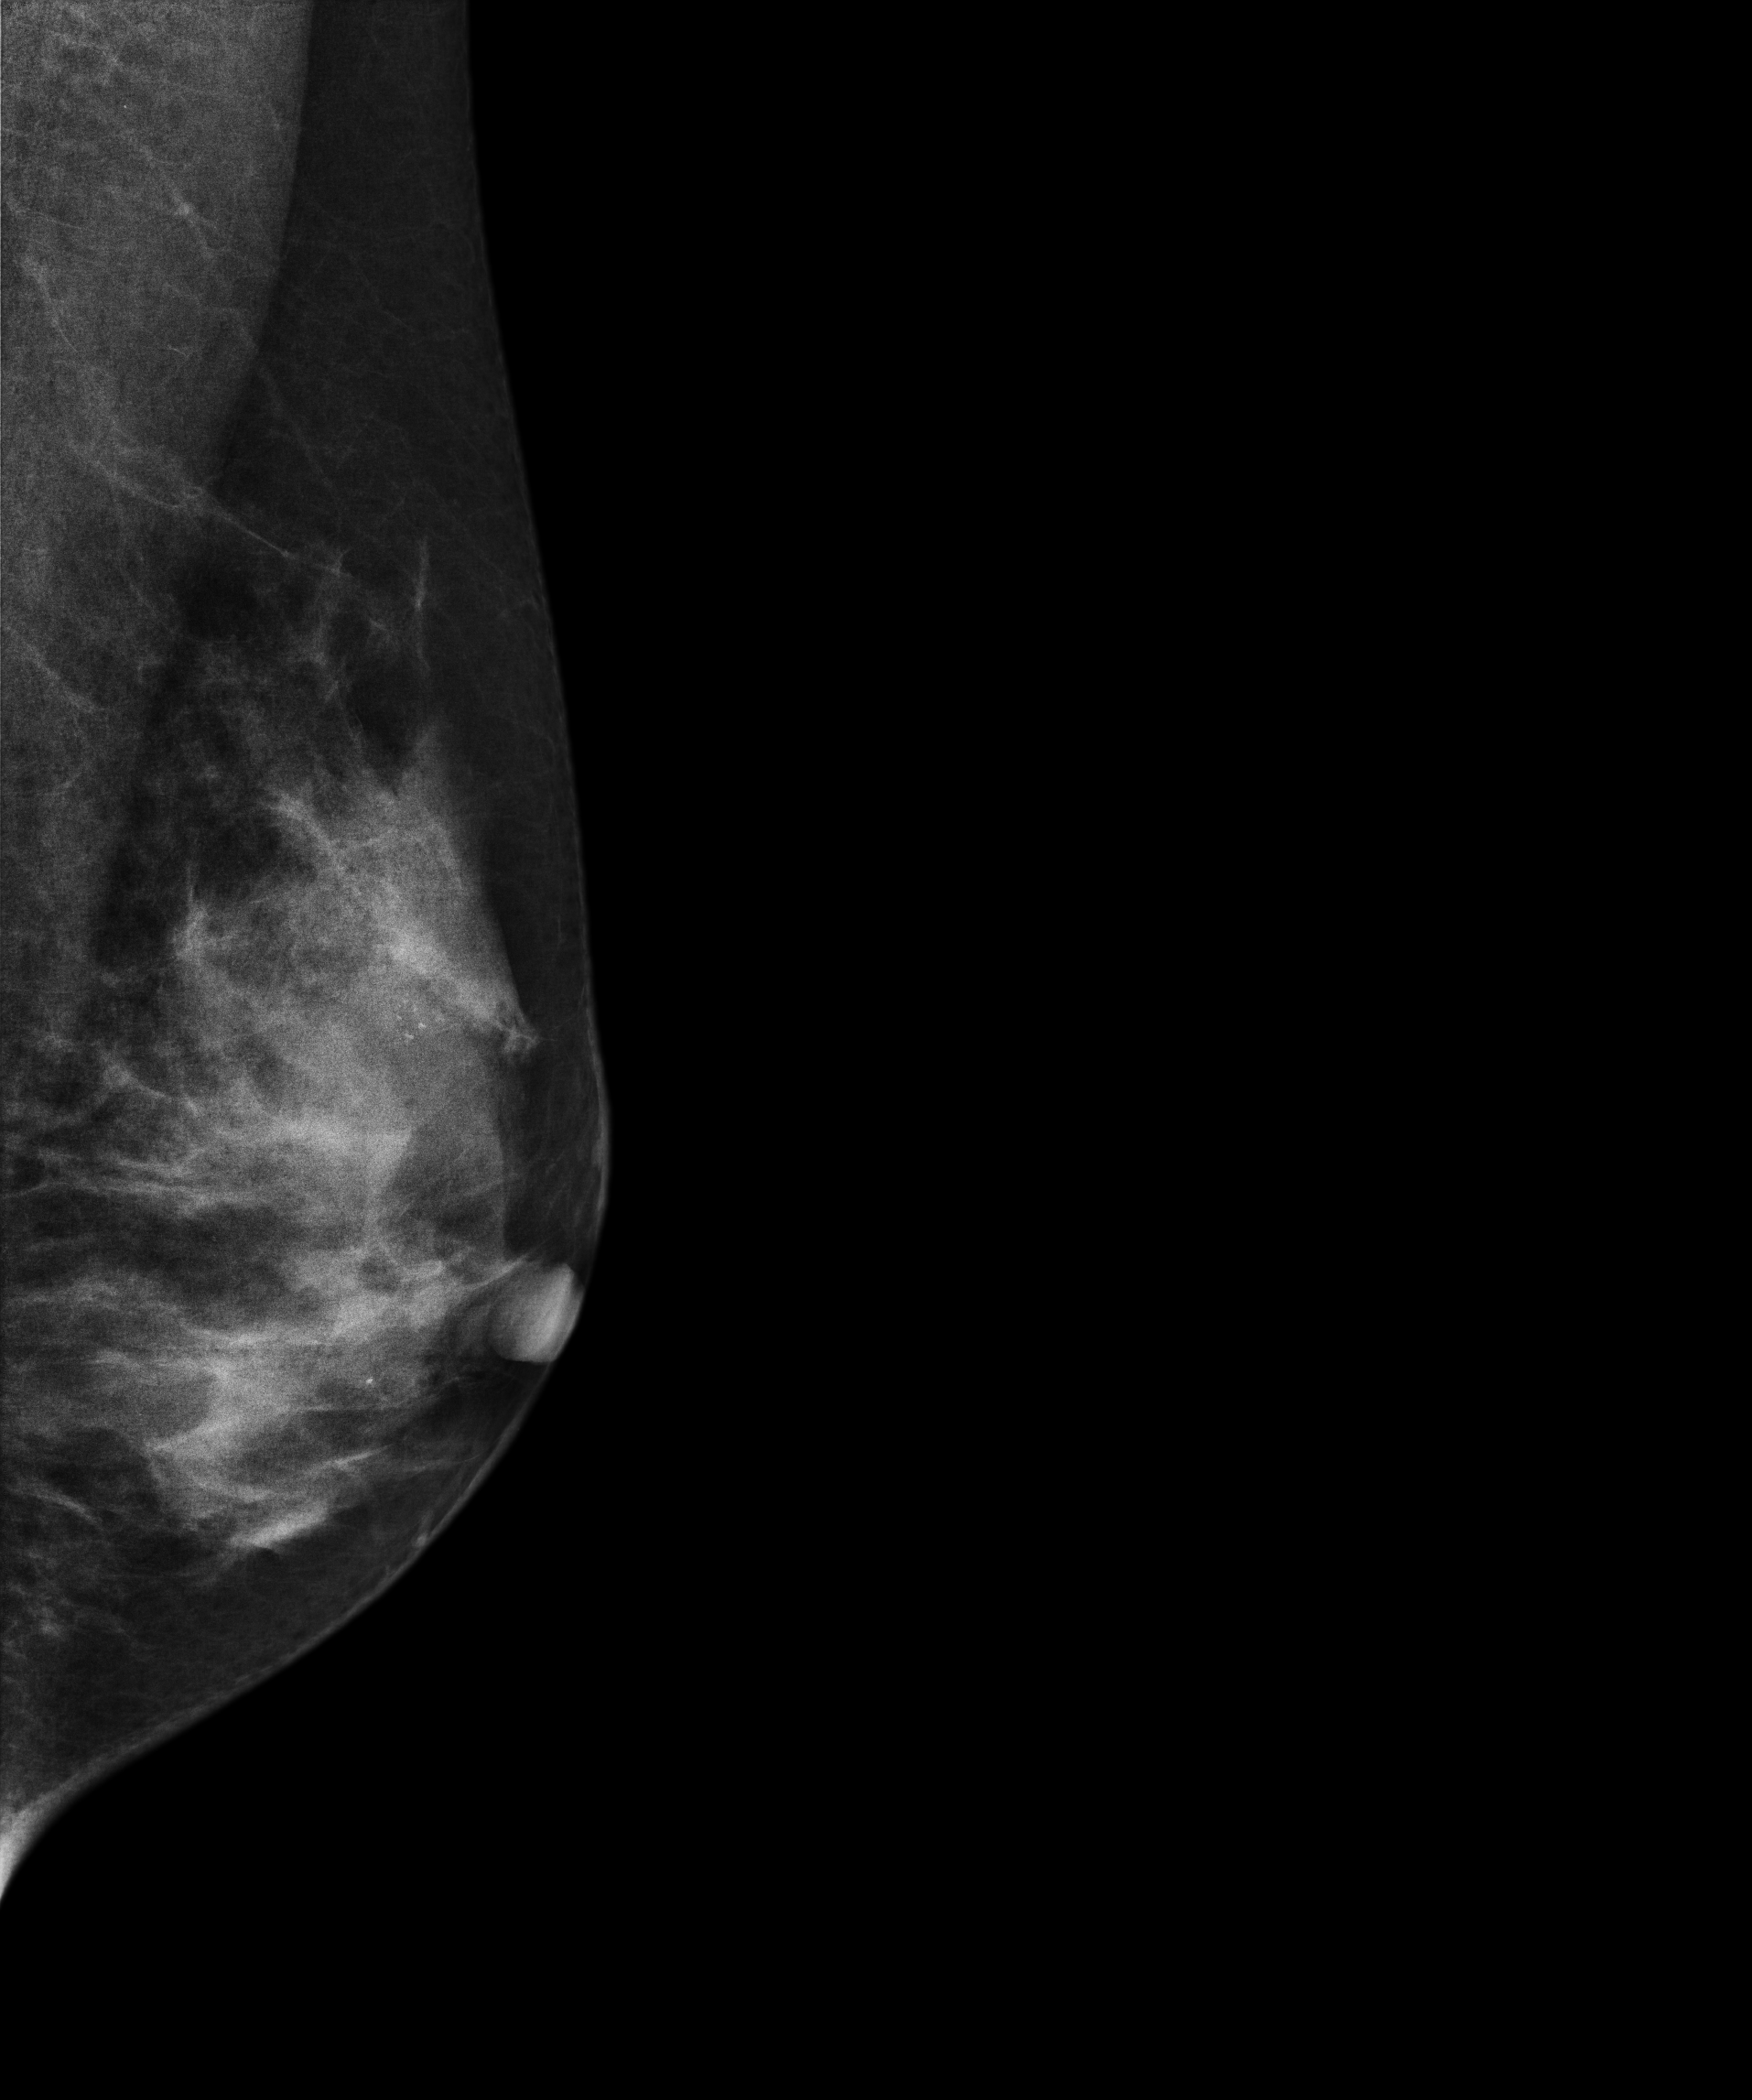
Mammogram, left breast, medio-lateral oblique view. 27 y/o patient.
This breast has calcifications, pathology-confirmed benign.